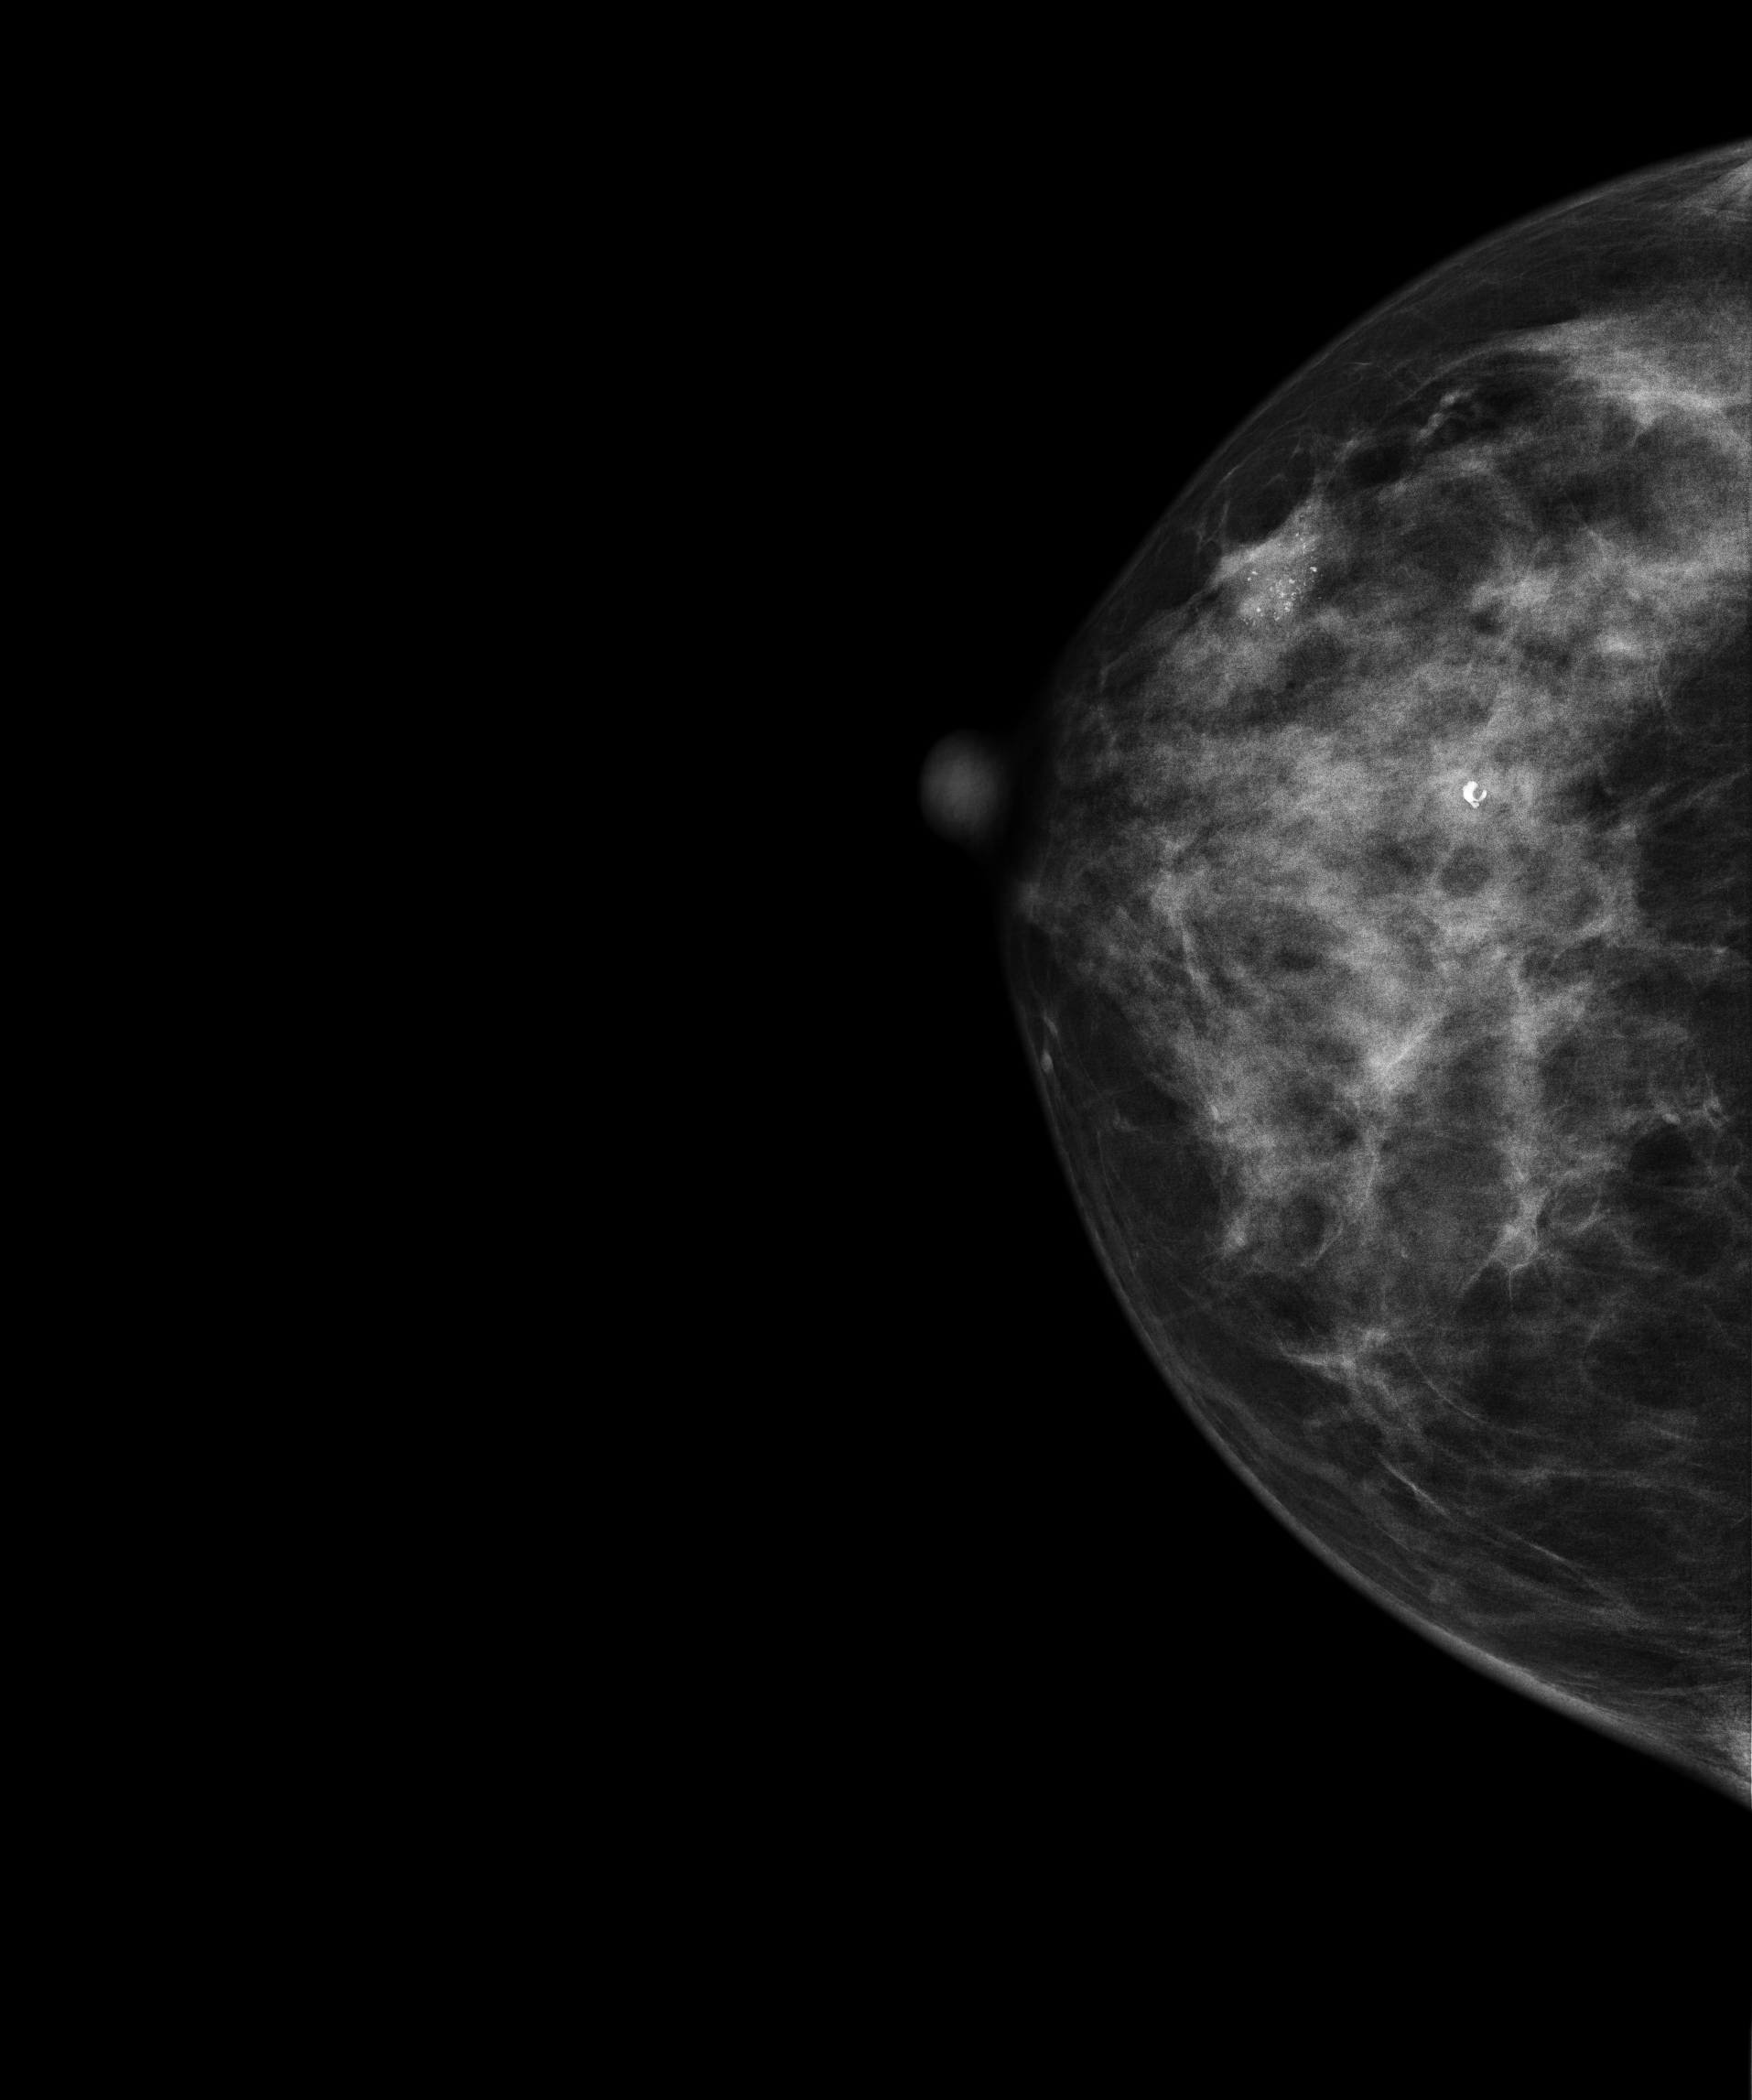
Mammogram, right breast, CC view. 53-year-old patient.
This breast has a mass and calcifications, biopsy-confirmed malignant. Molecular subtype: luminal A.